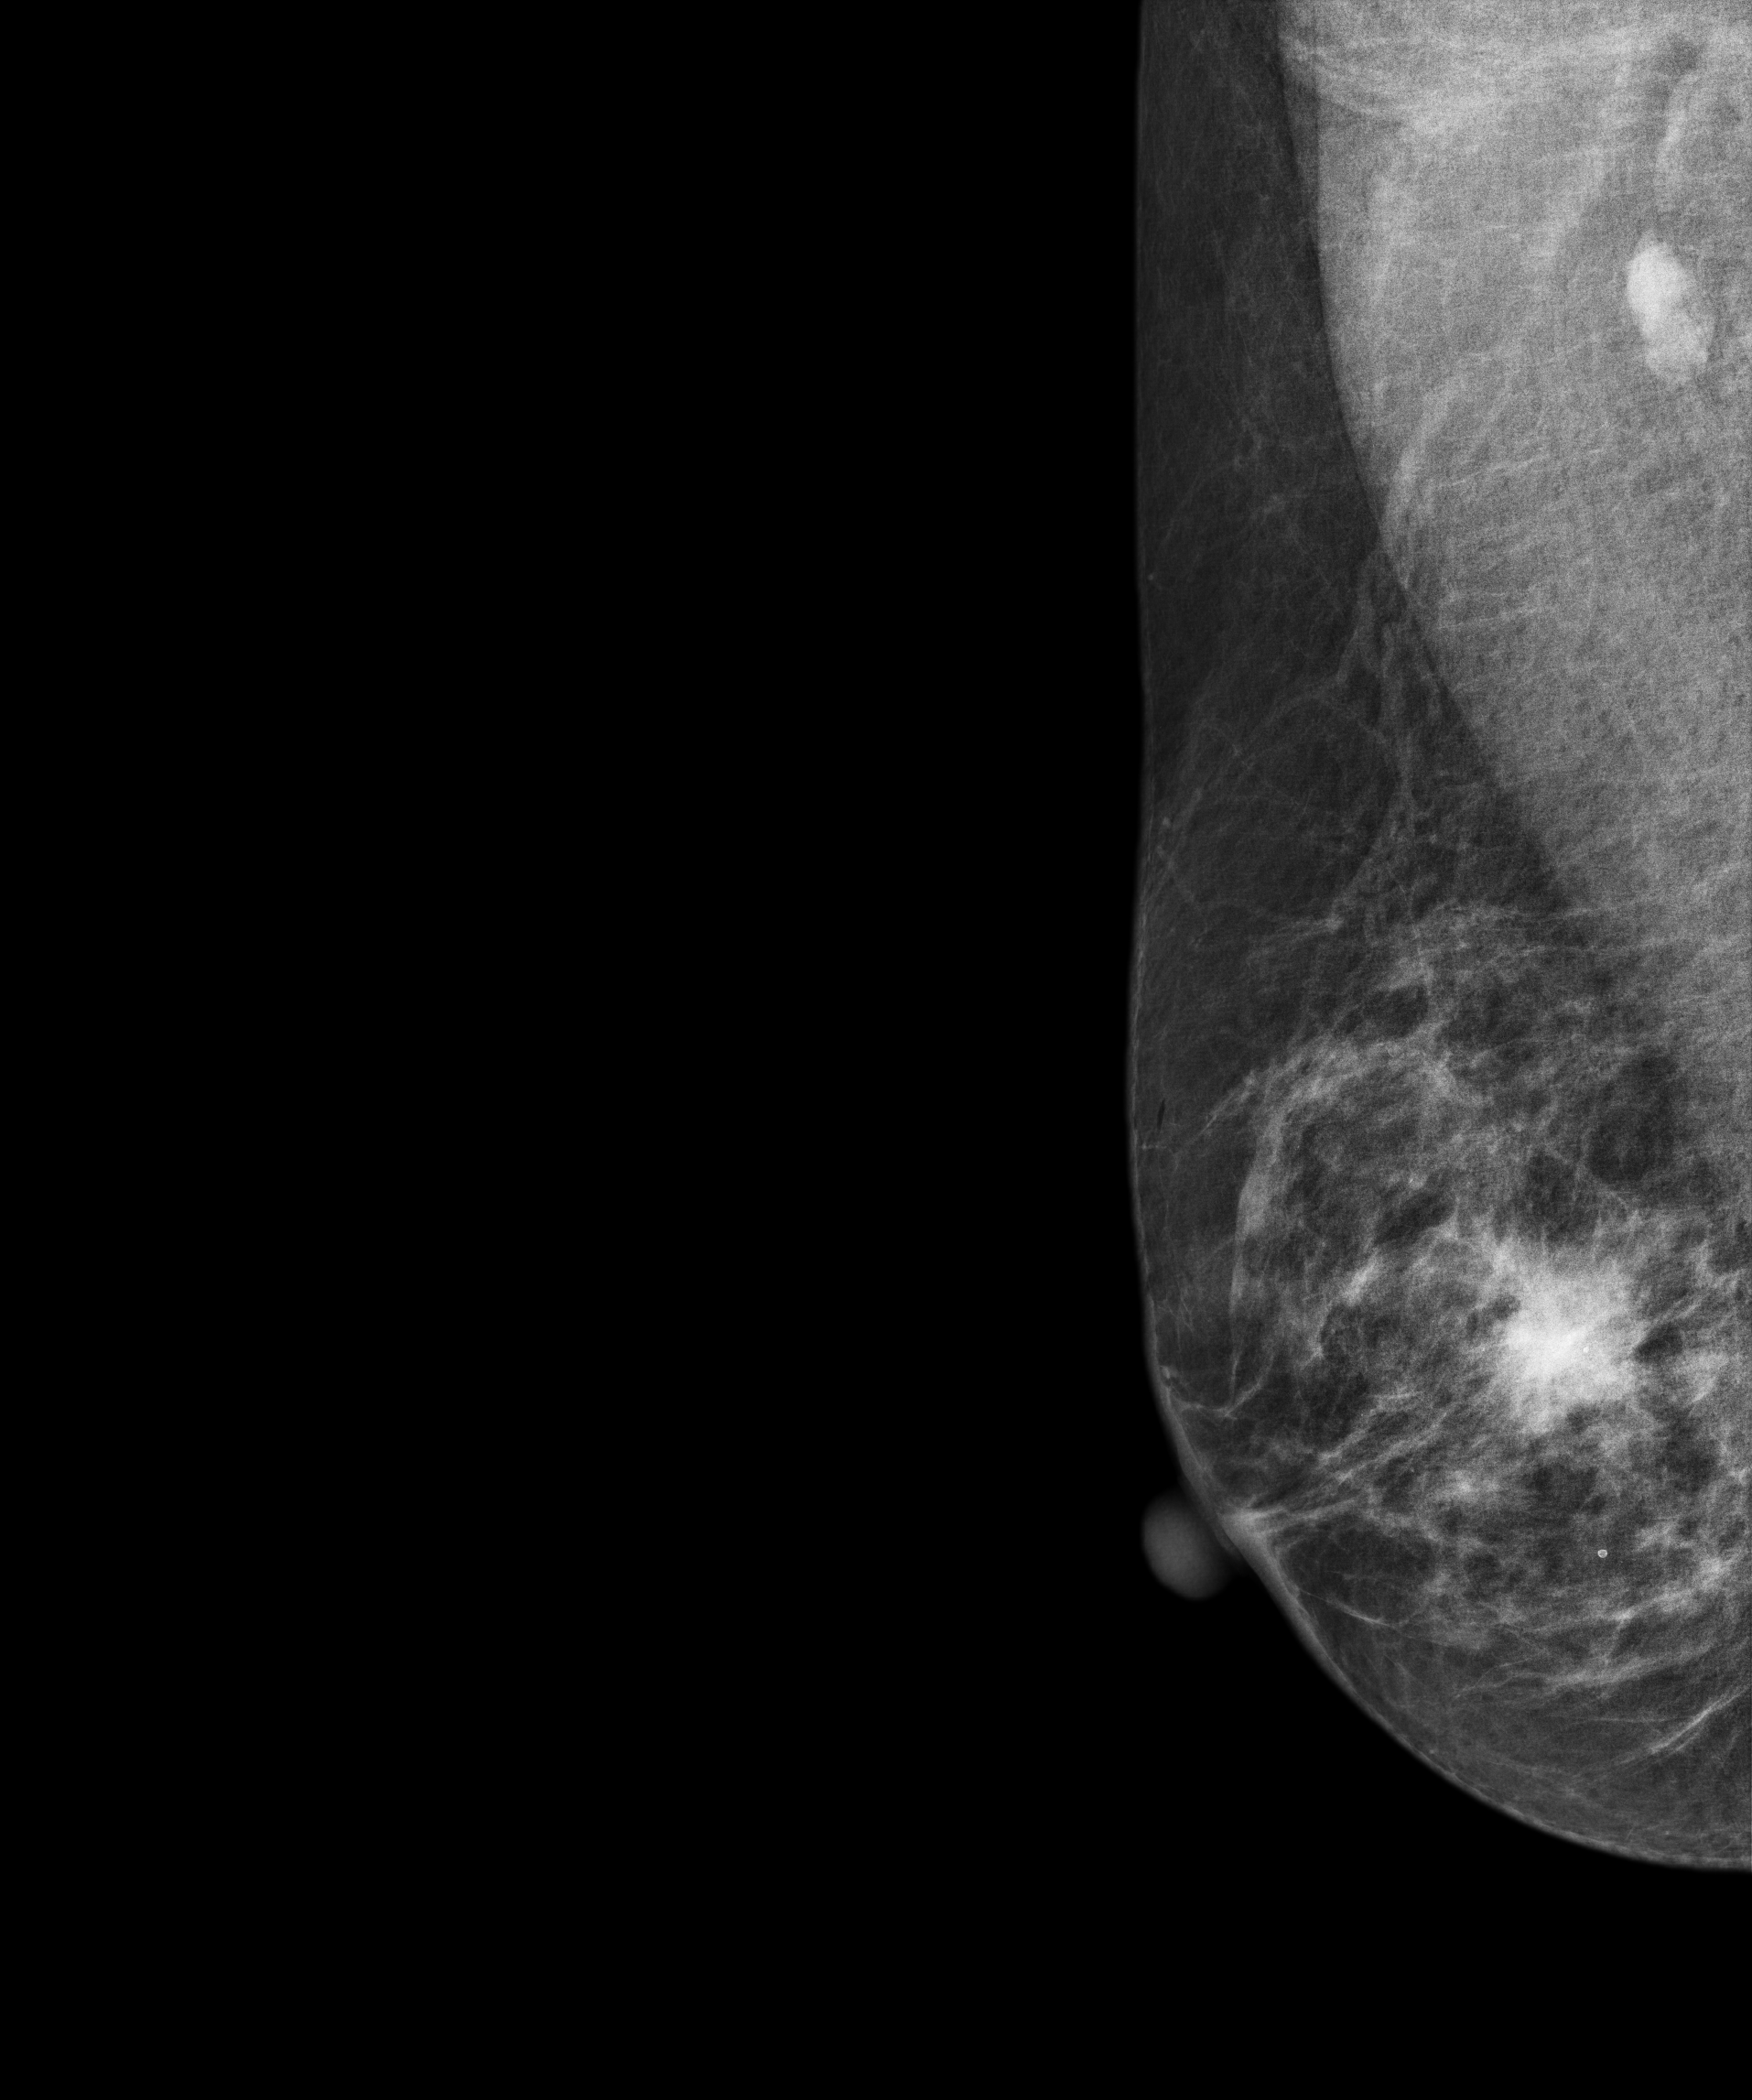
Digital mammography. Right breast, MLO projection. 59 y/o patient.
This breast has a mass and calcifications, biopsy-proven malignant.